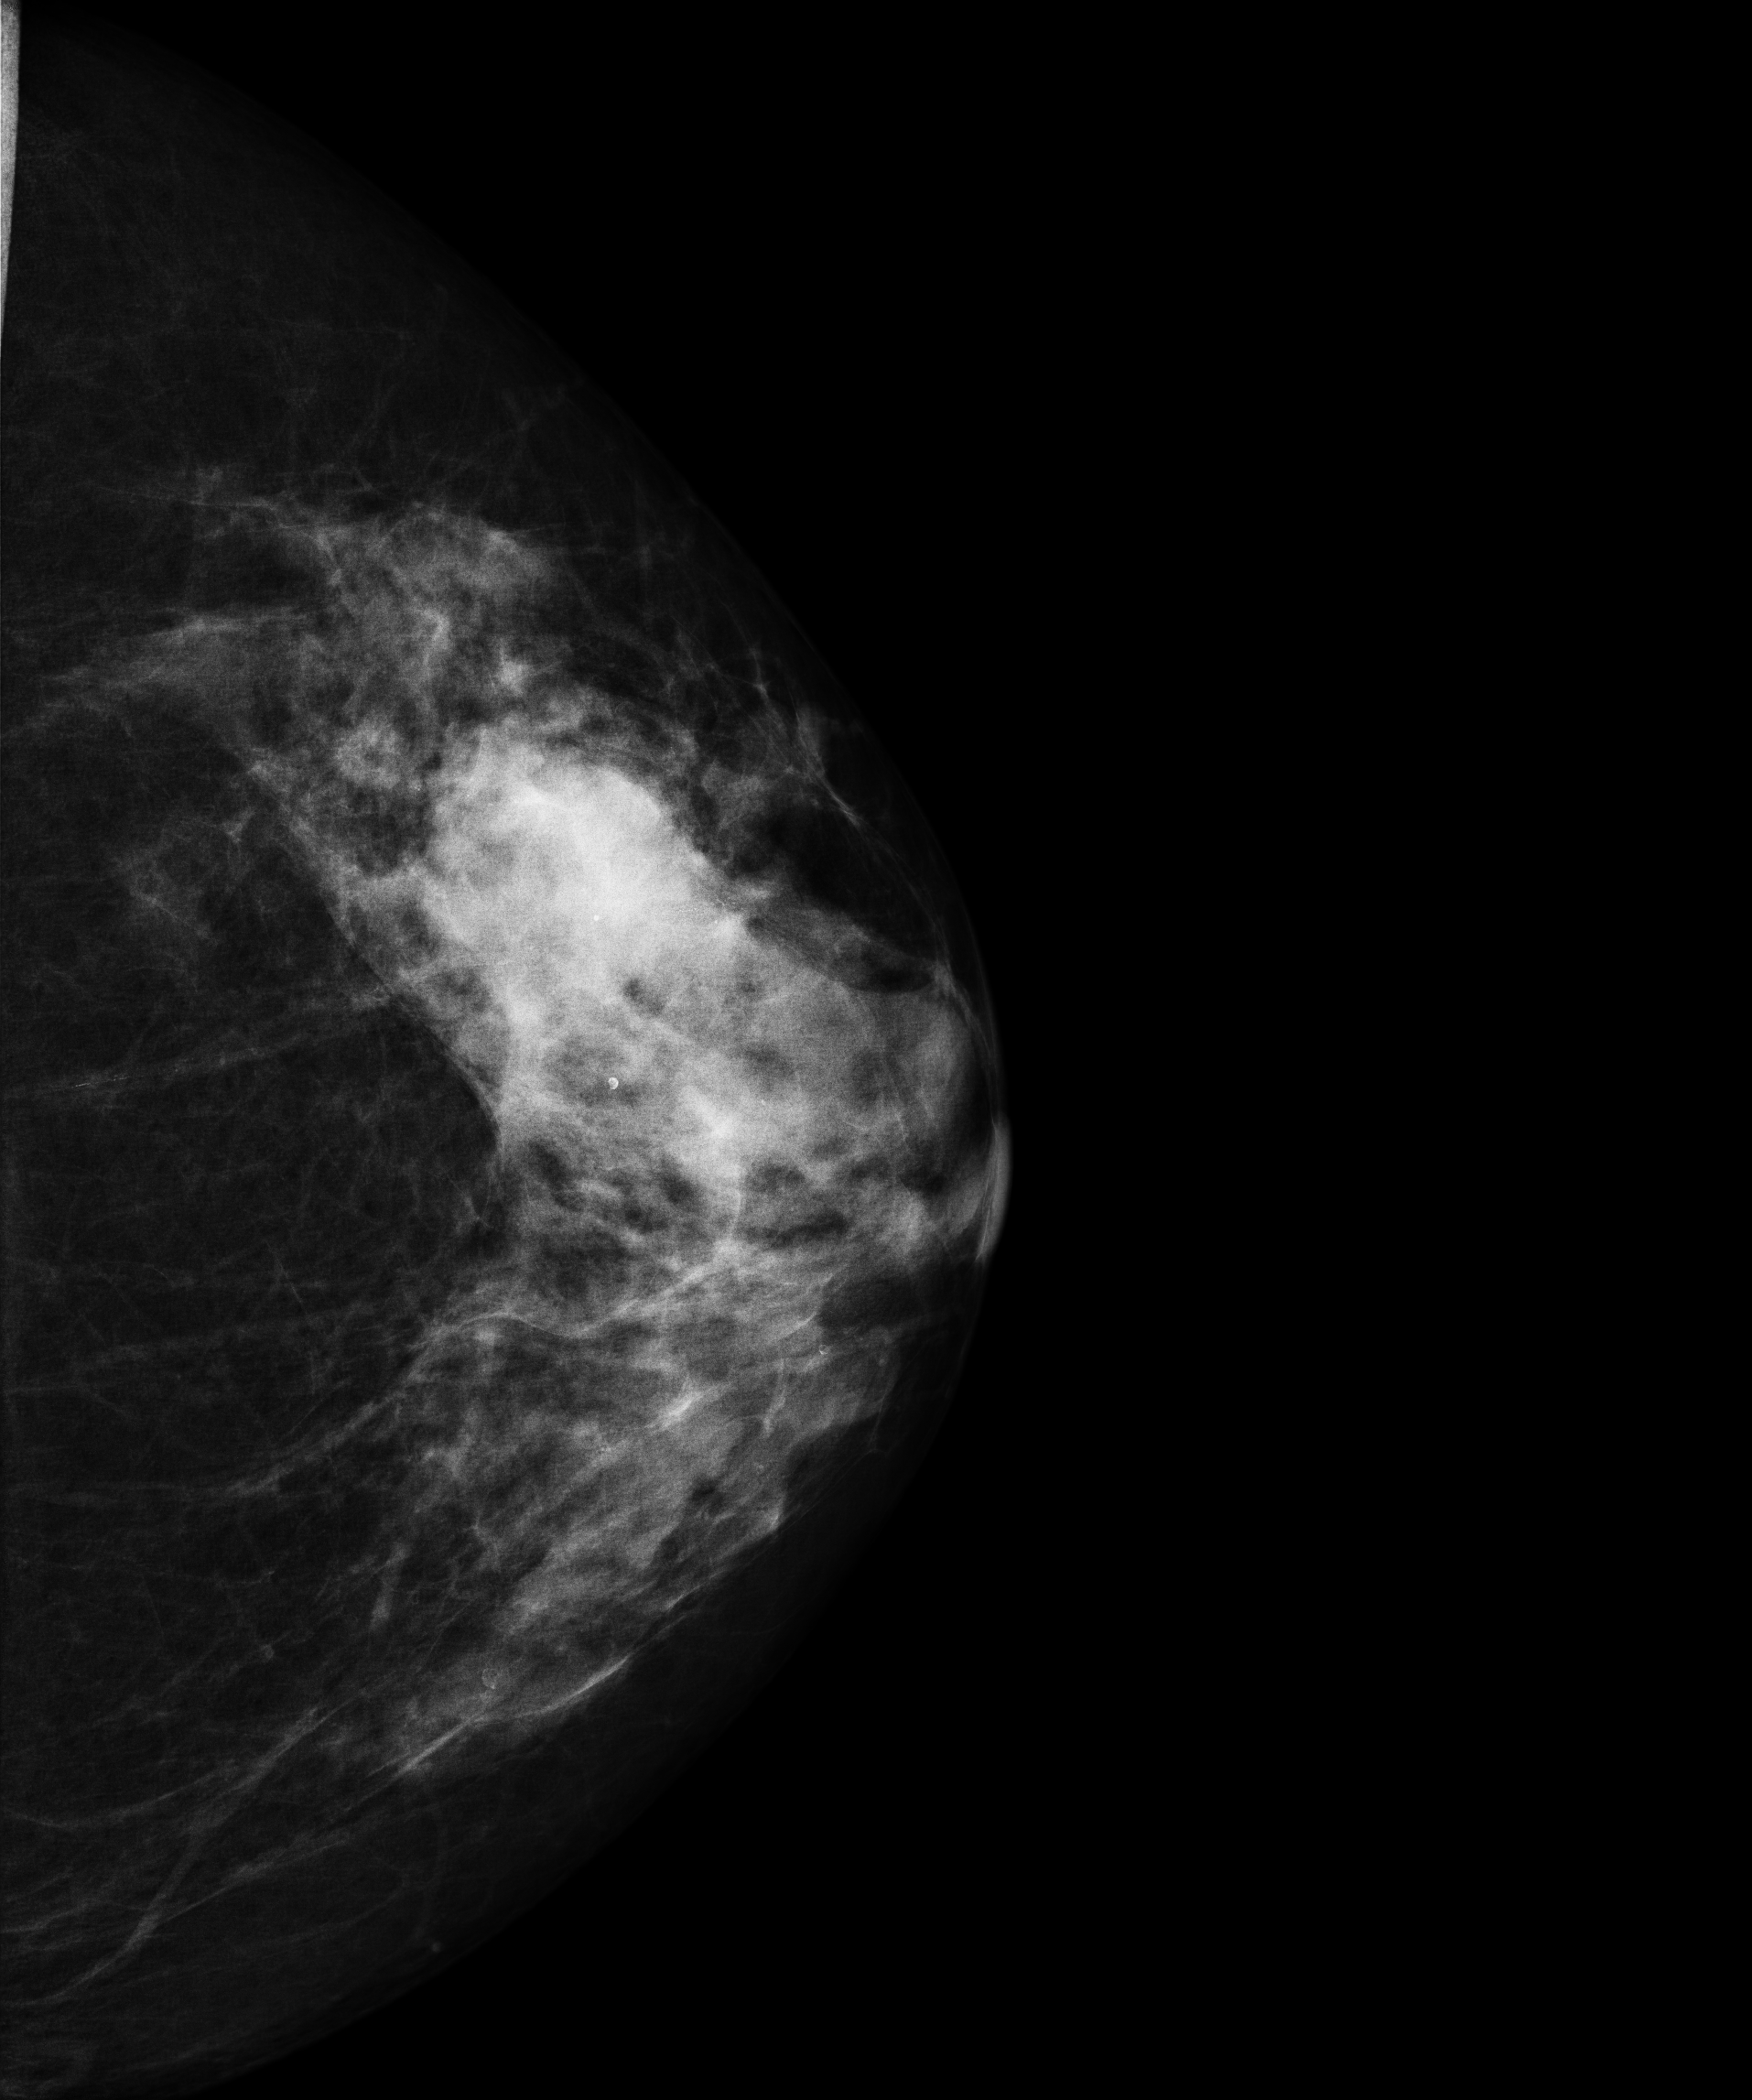
Digital mammography. Left breast, CC projection. 58-year-old patient.
This breast has a mass and calcifications, pathology-confirmed malignant.